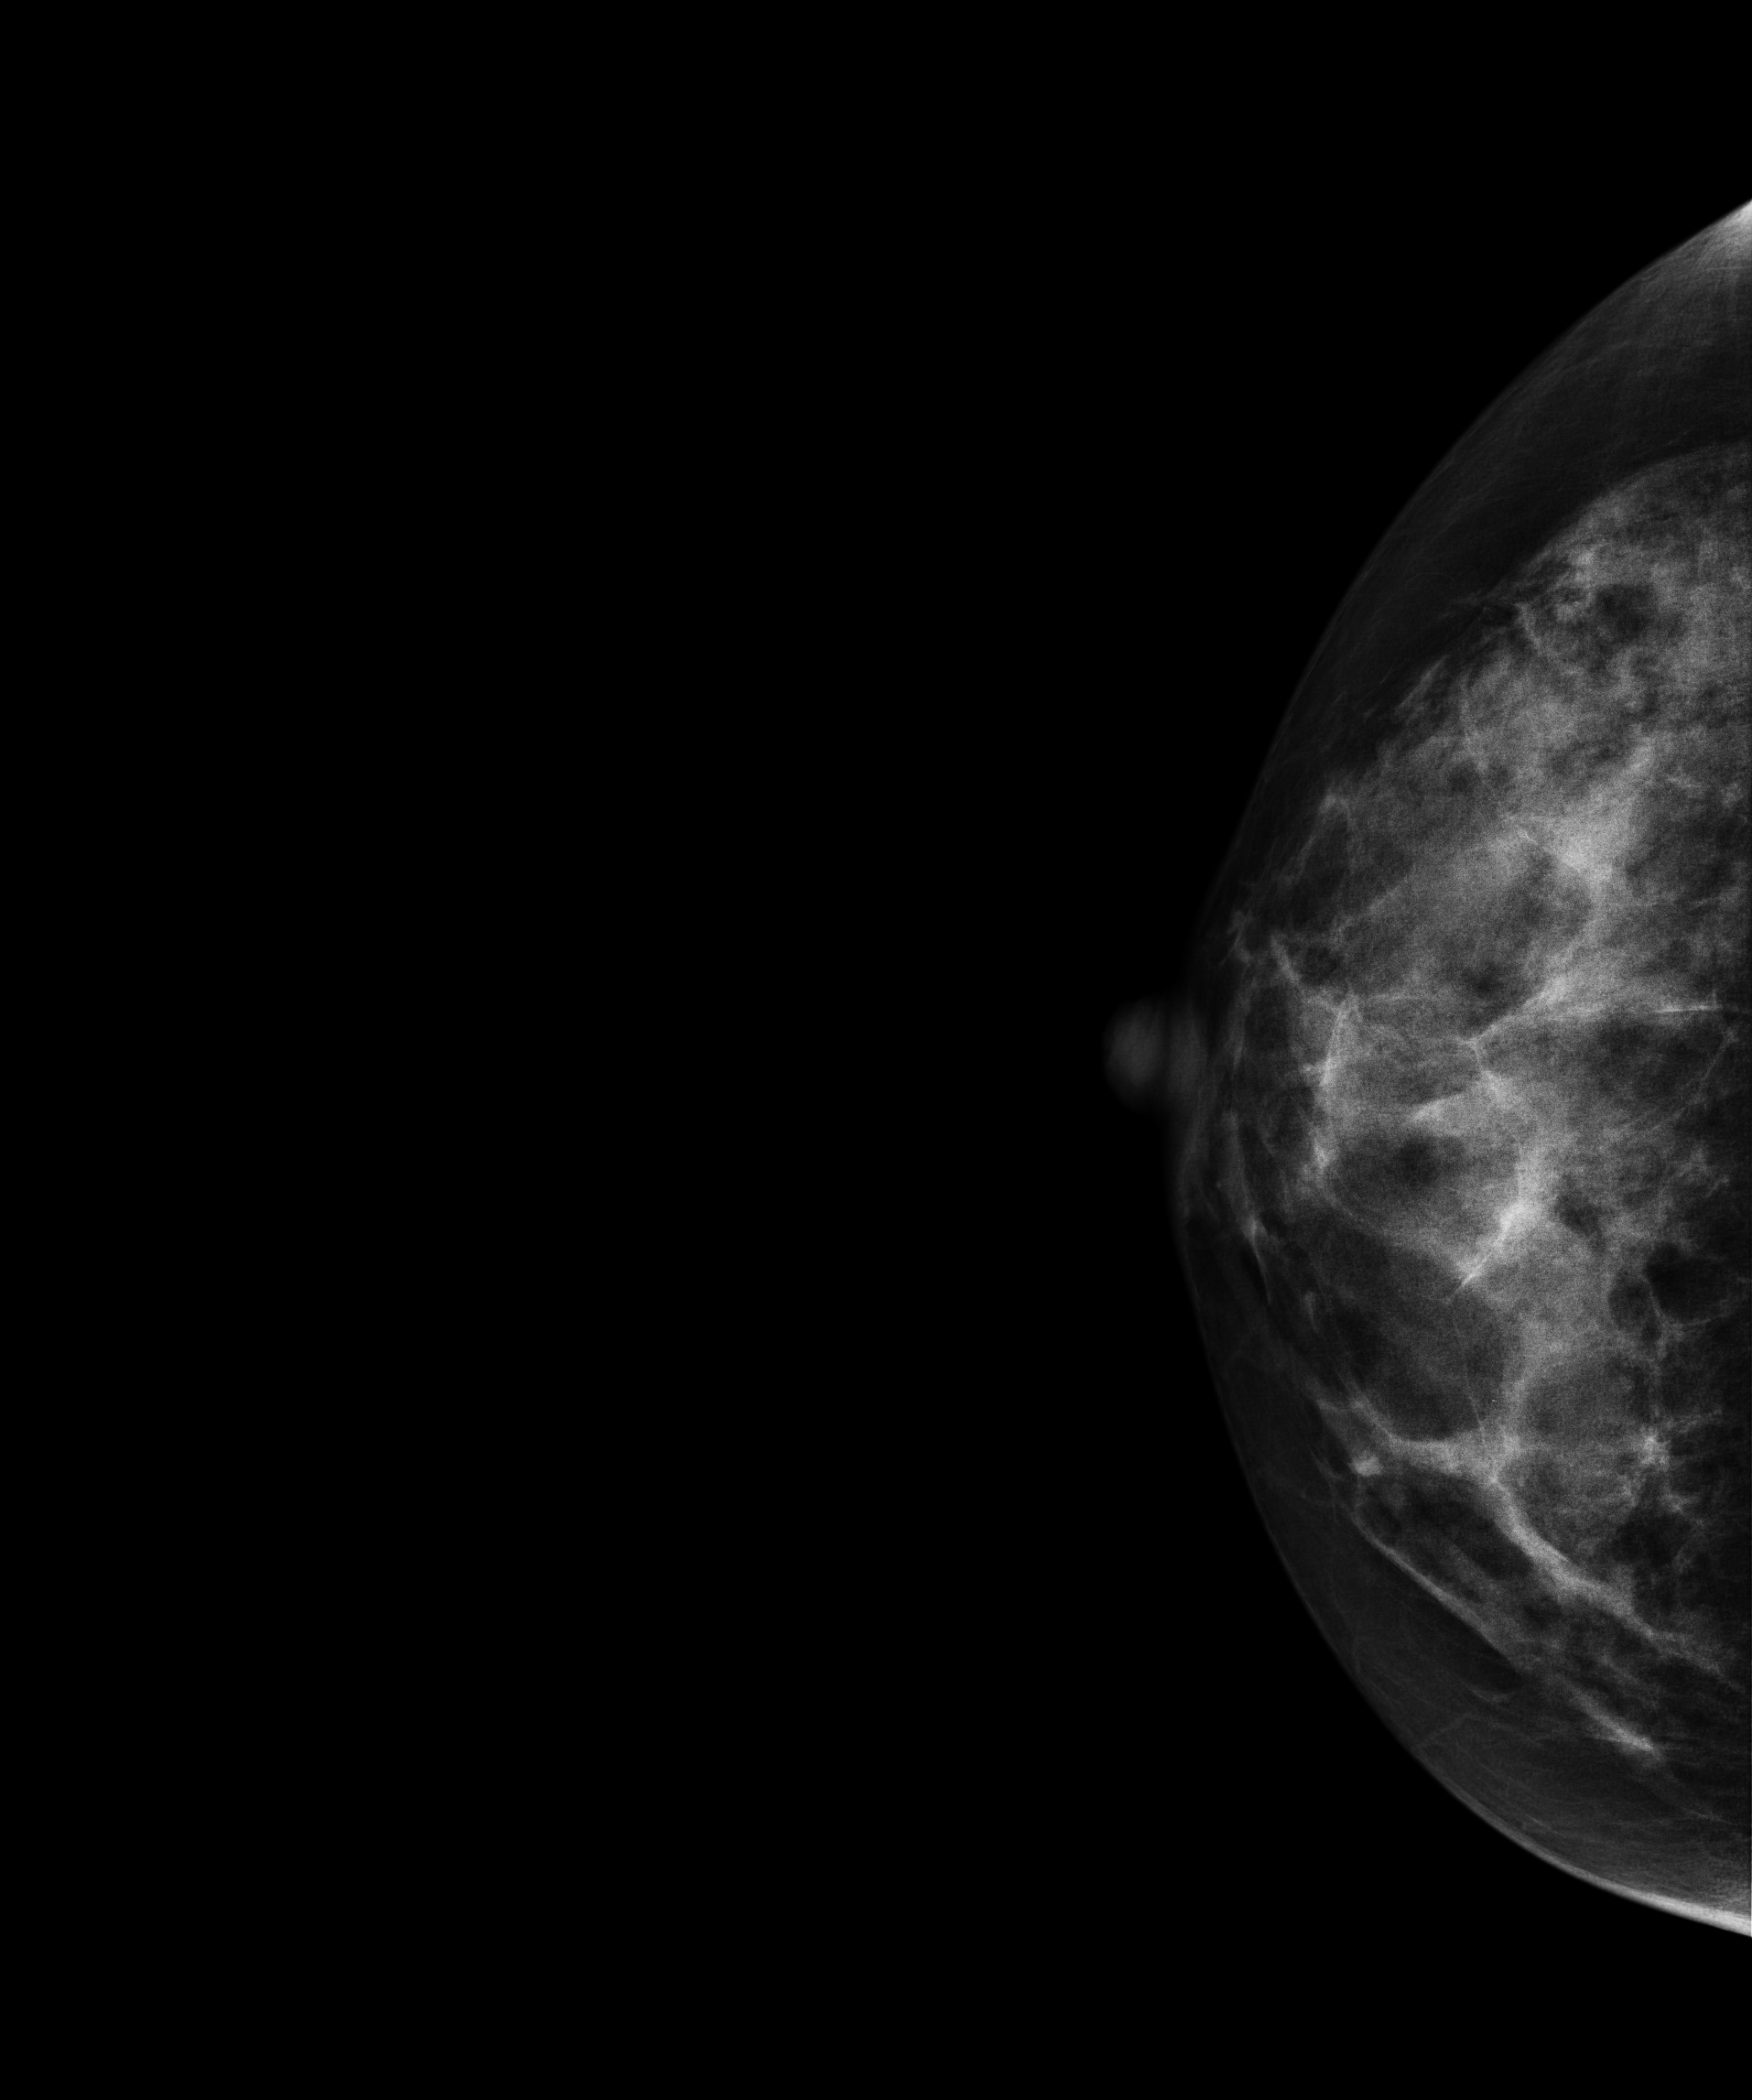
Mammogram, right breast, cranio-caudal view. 36 y/o patient.
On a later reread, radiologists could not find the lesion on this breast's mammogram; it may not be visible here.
This breast has a mass, histologically confirmed benign.